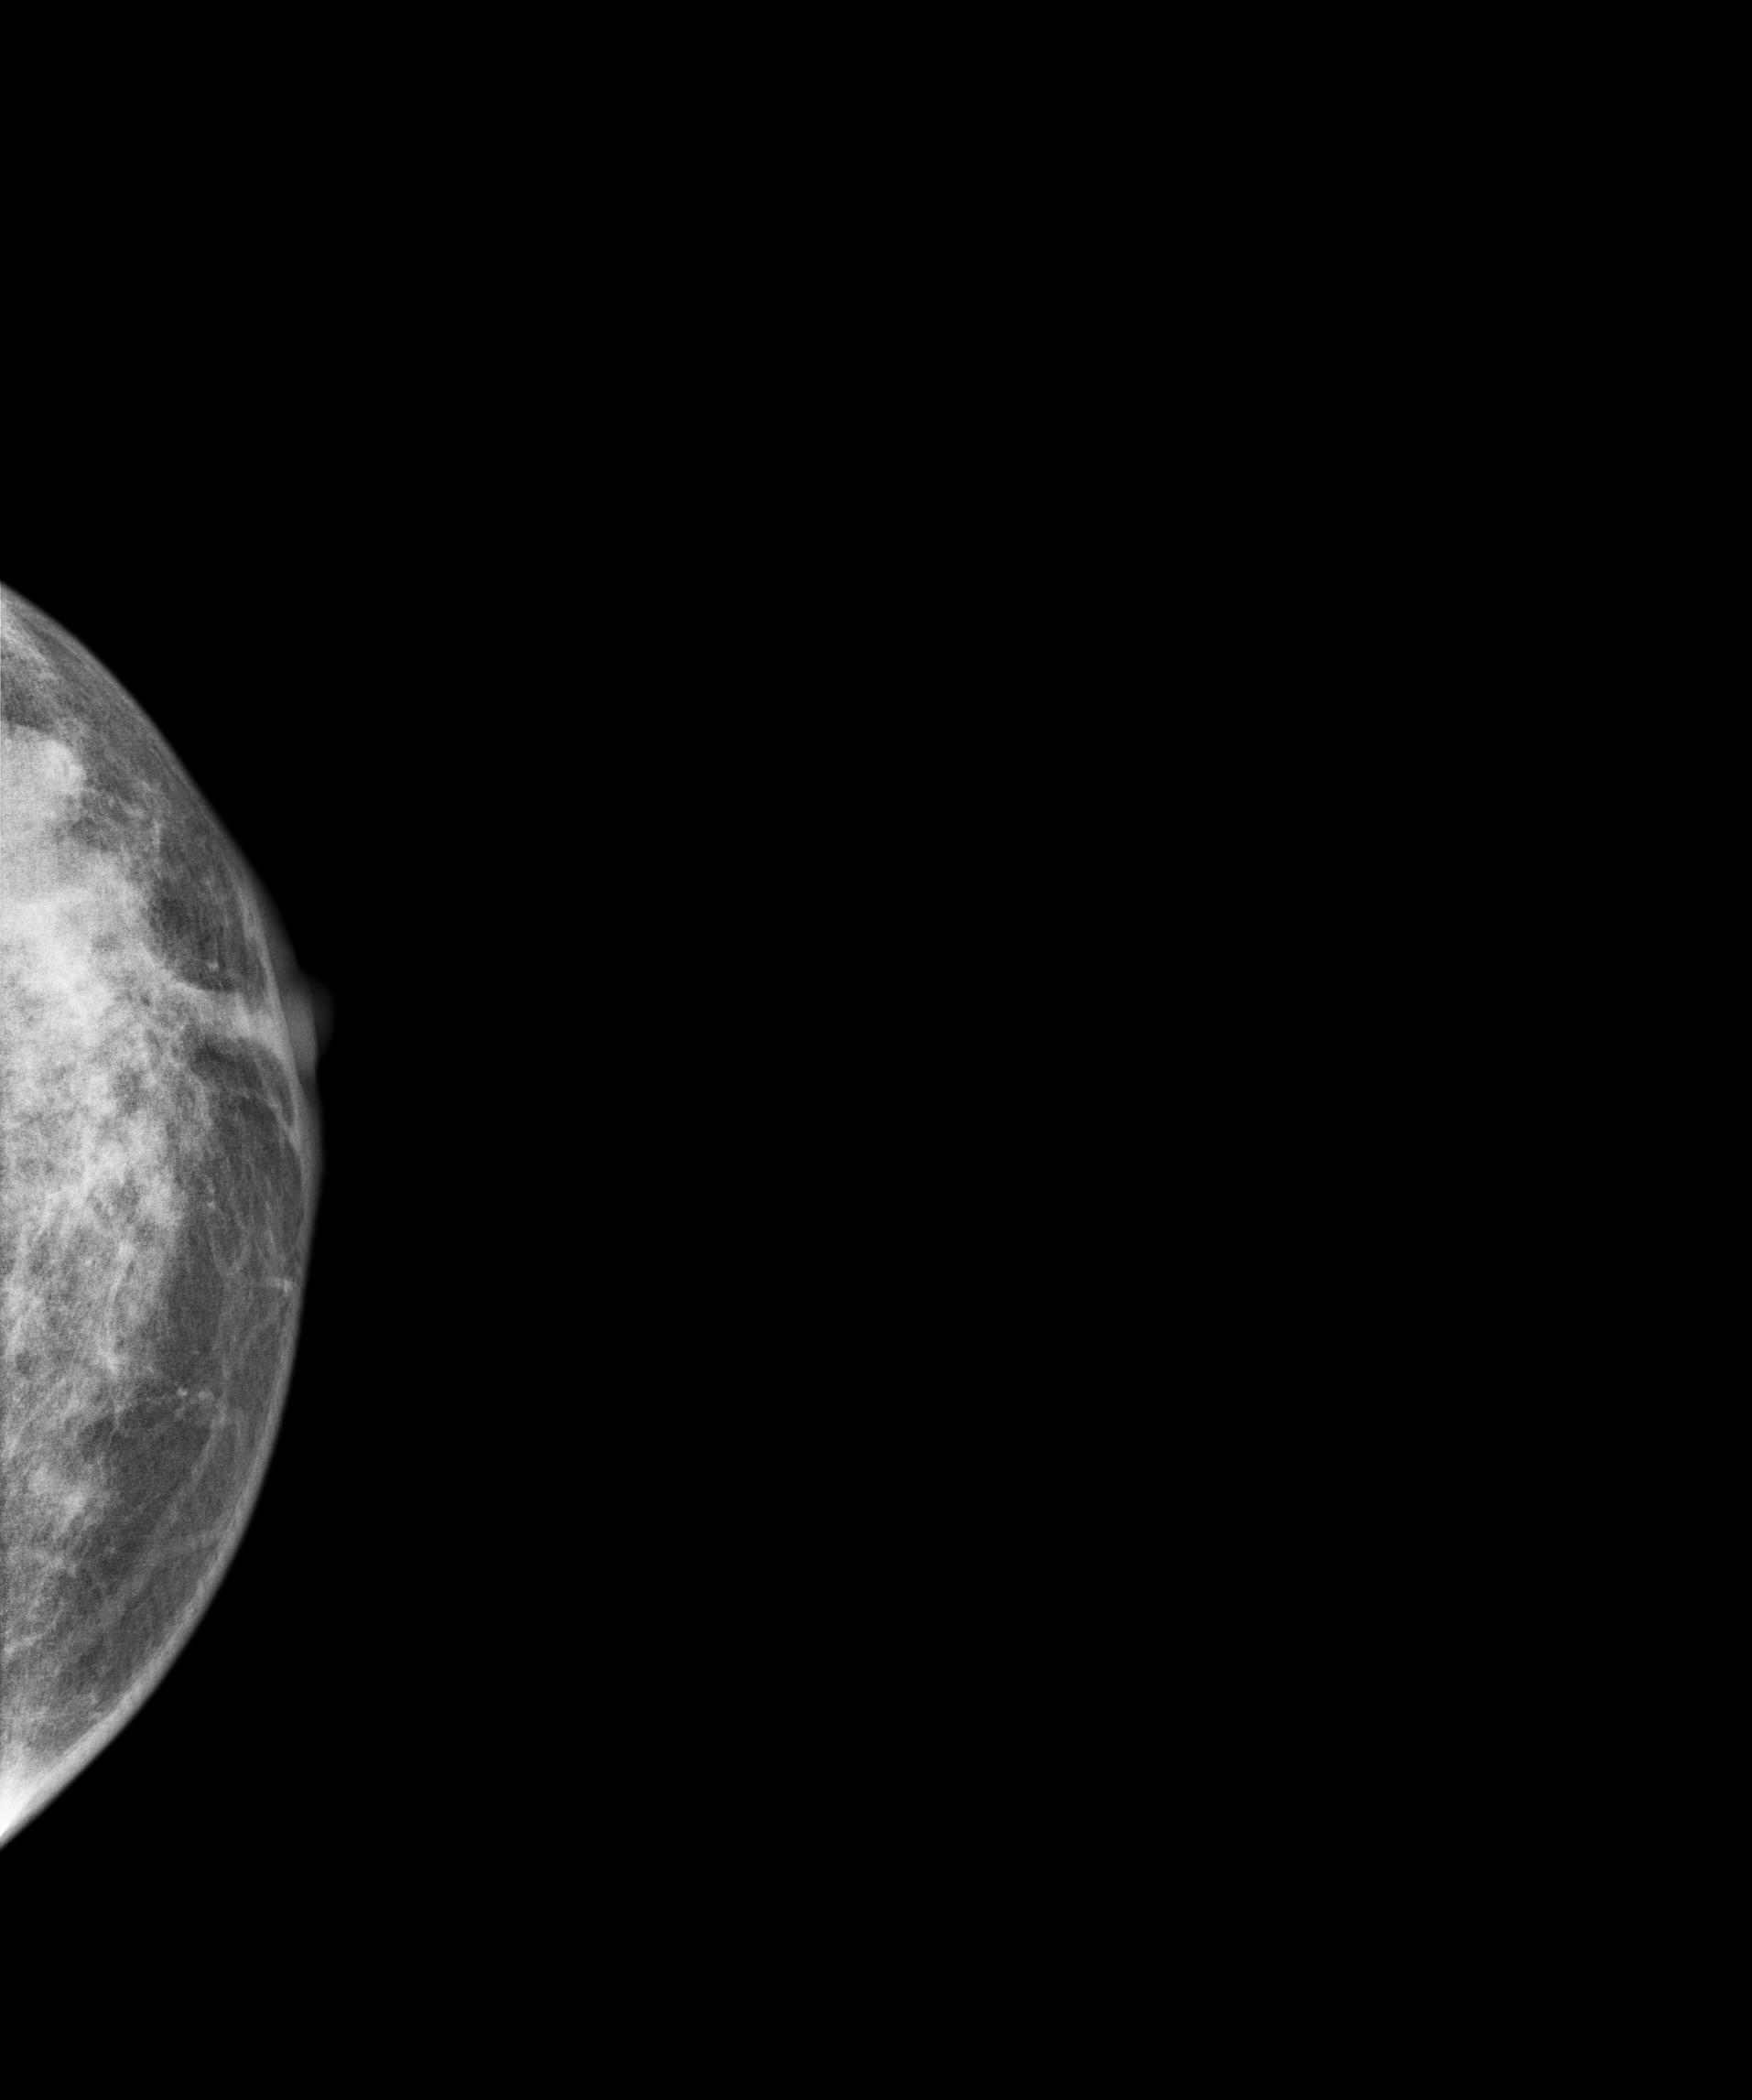
Mammogram — left cranio-caudal. 47-year-old patient.
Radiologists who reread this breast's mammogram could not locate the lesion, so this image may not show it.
This breast has a mass, pathology-confirmed benign.